Mammogram, left breast, cranio-caudal view. Patient age 46.
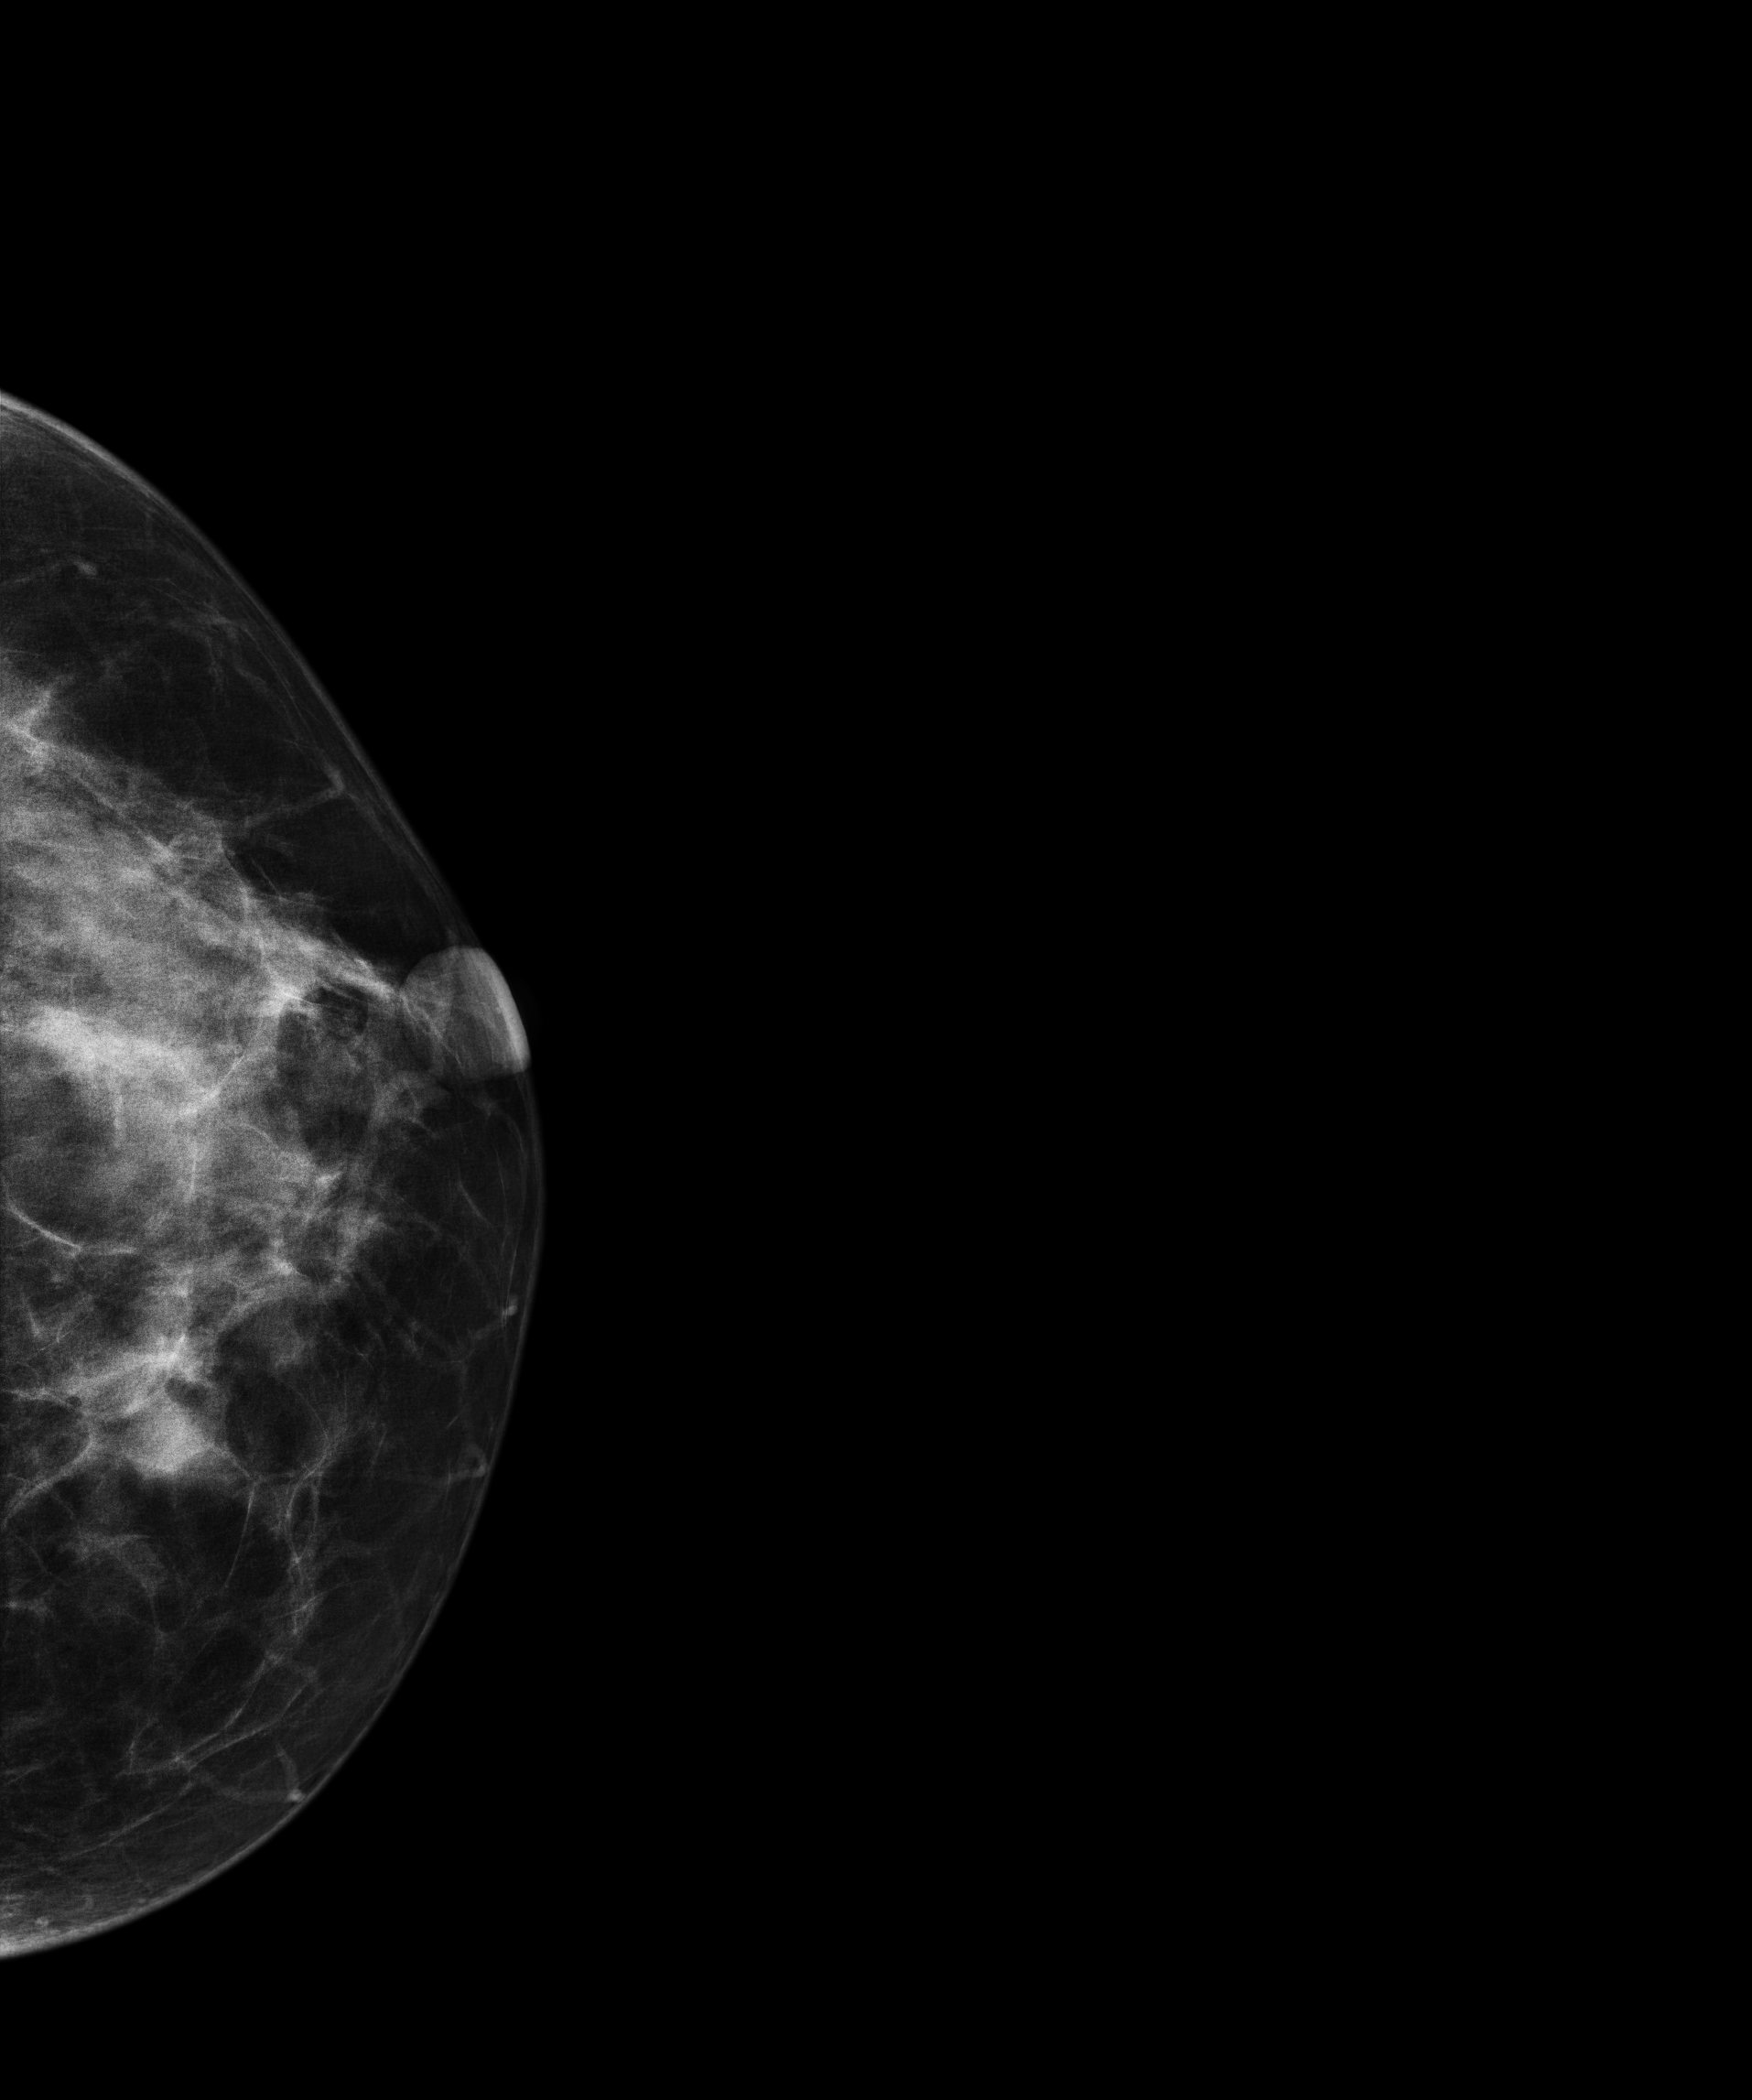
Contralateral breast — no documented abnormality on this side.